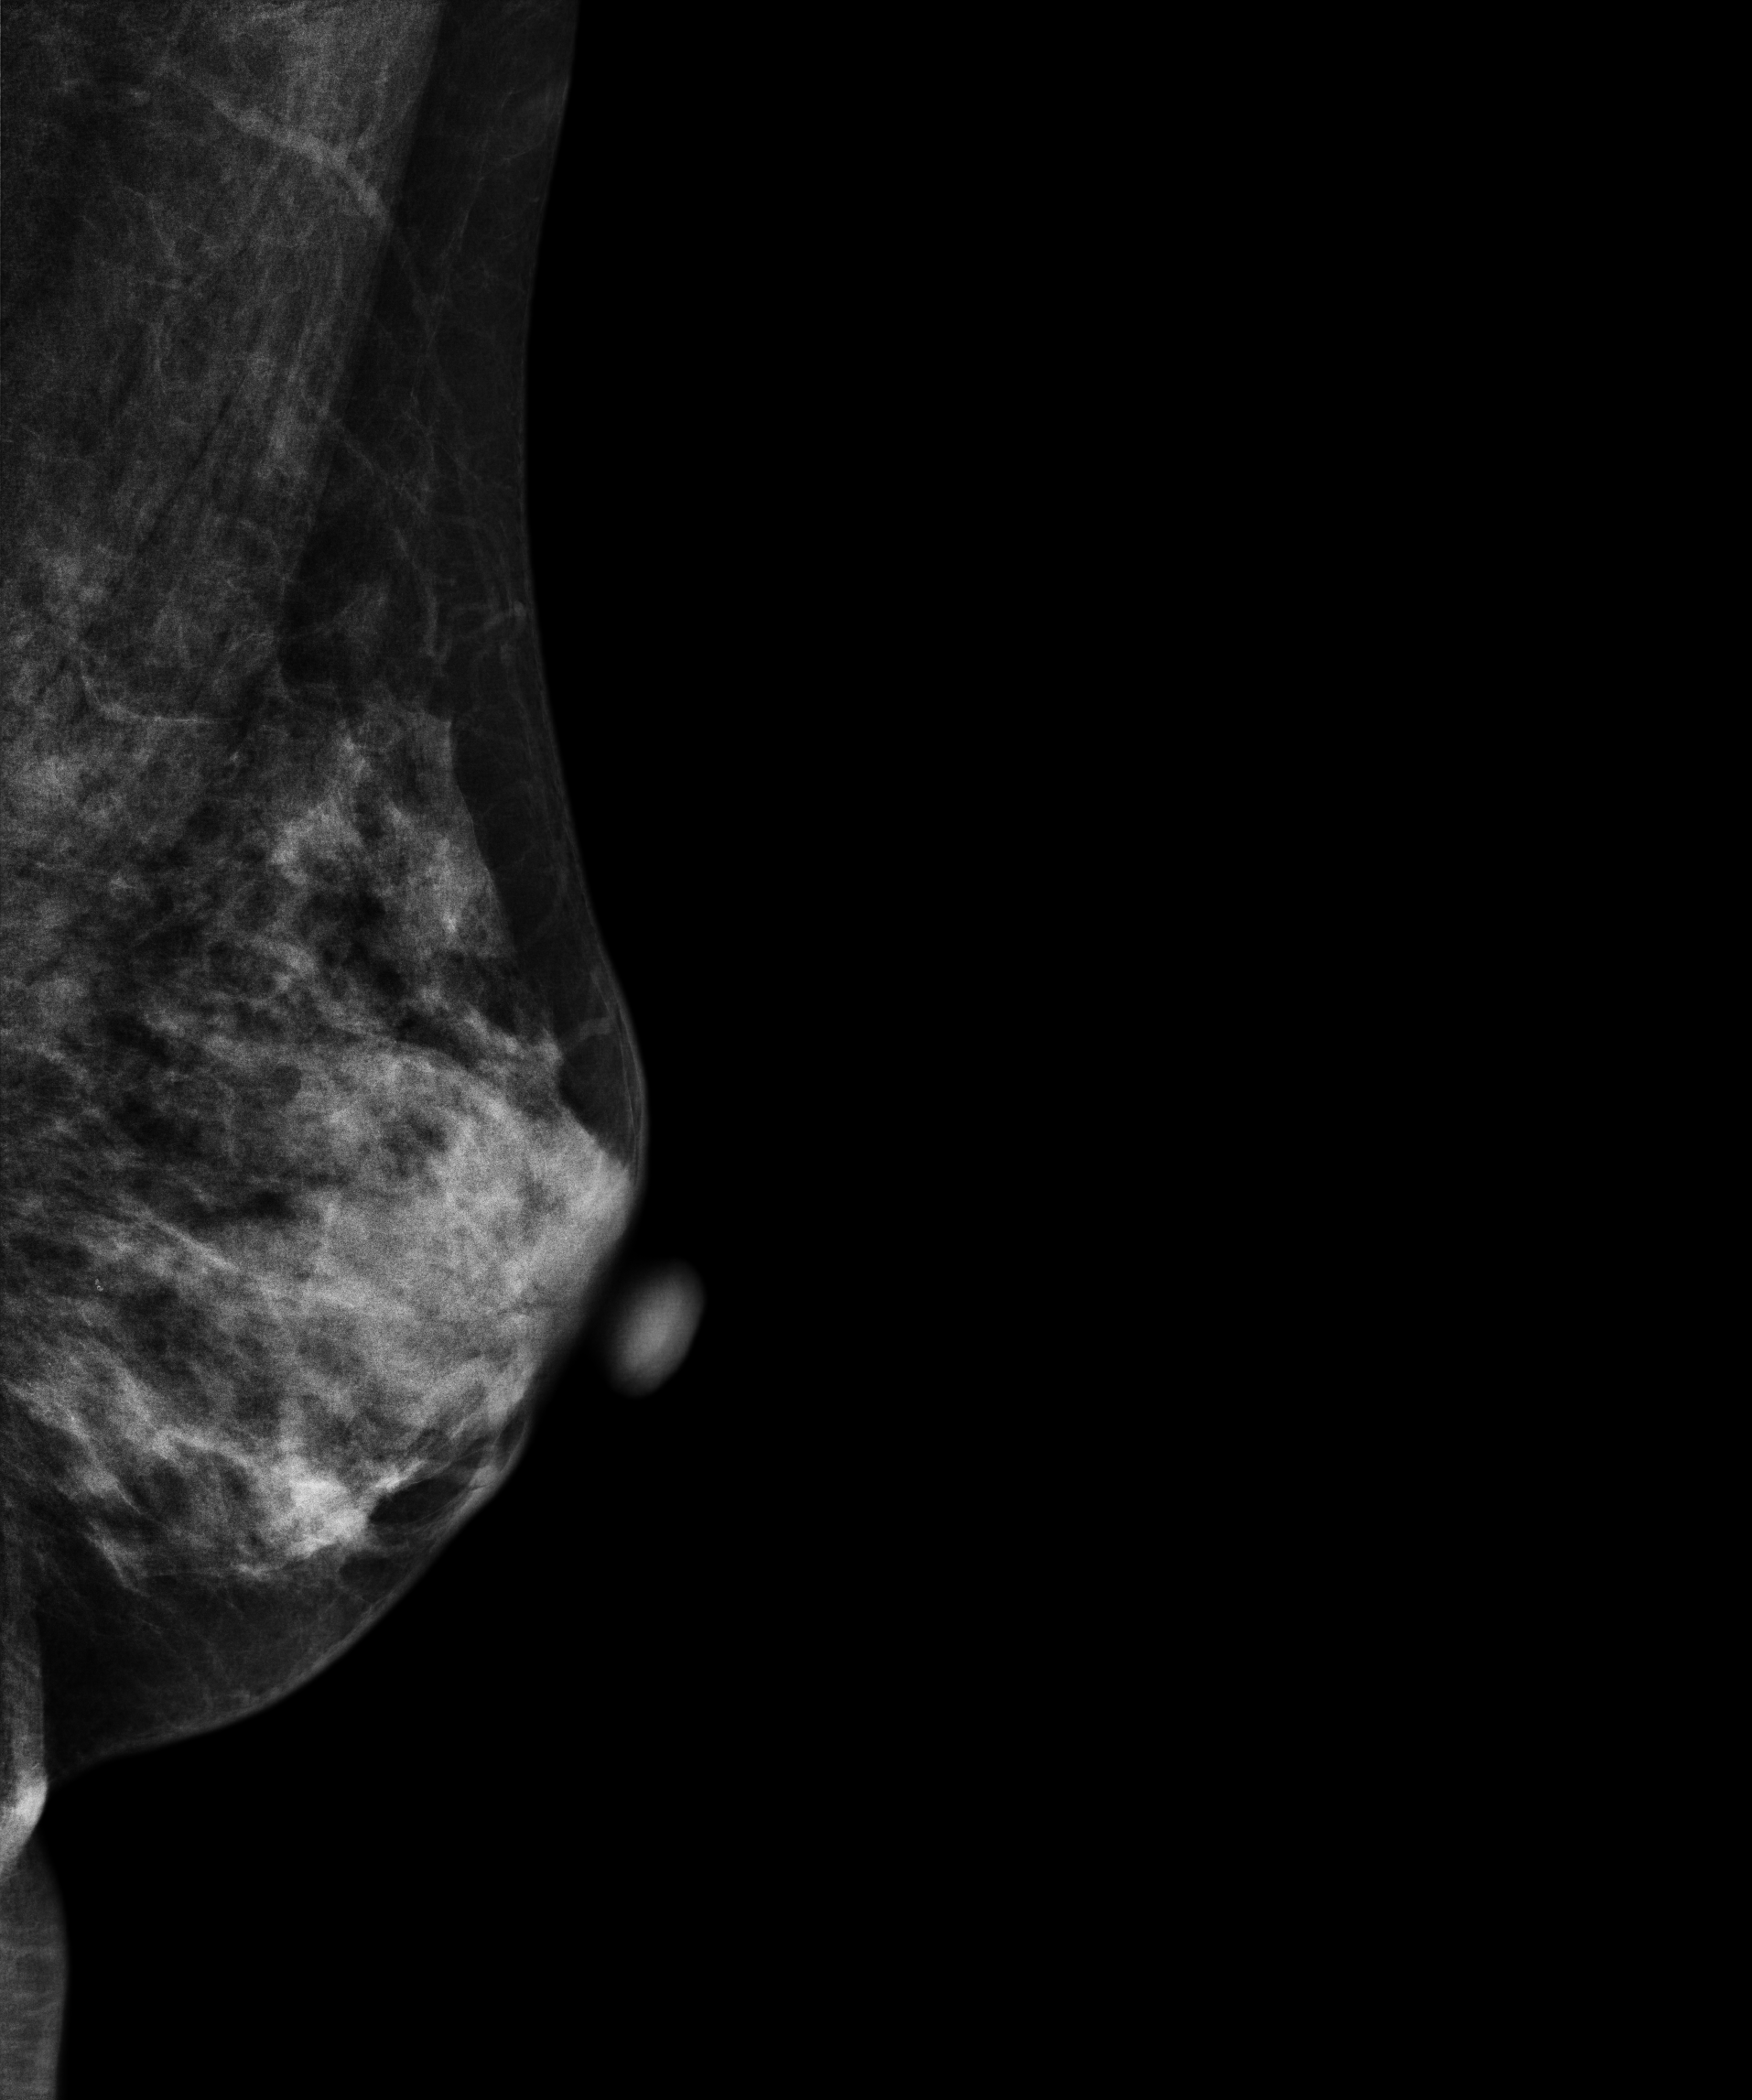
Mammogram, left breast, medio-lateral oblique view. Patient age 54.
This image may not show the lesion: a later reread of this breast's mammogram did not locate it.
This breast has calcifications, biopsy-proven malignant. Molecular subtype: HER2-enriched.